Mammogram — right MLO. 64 y/o patient.
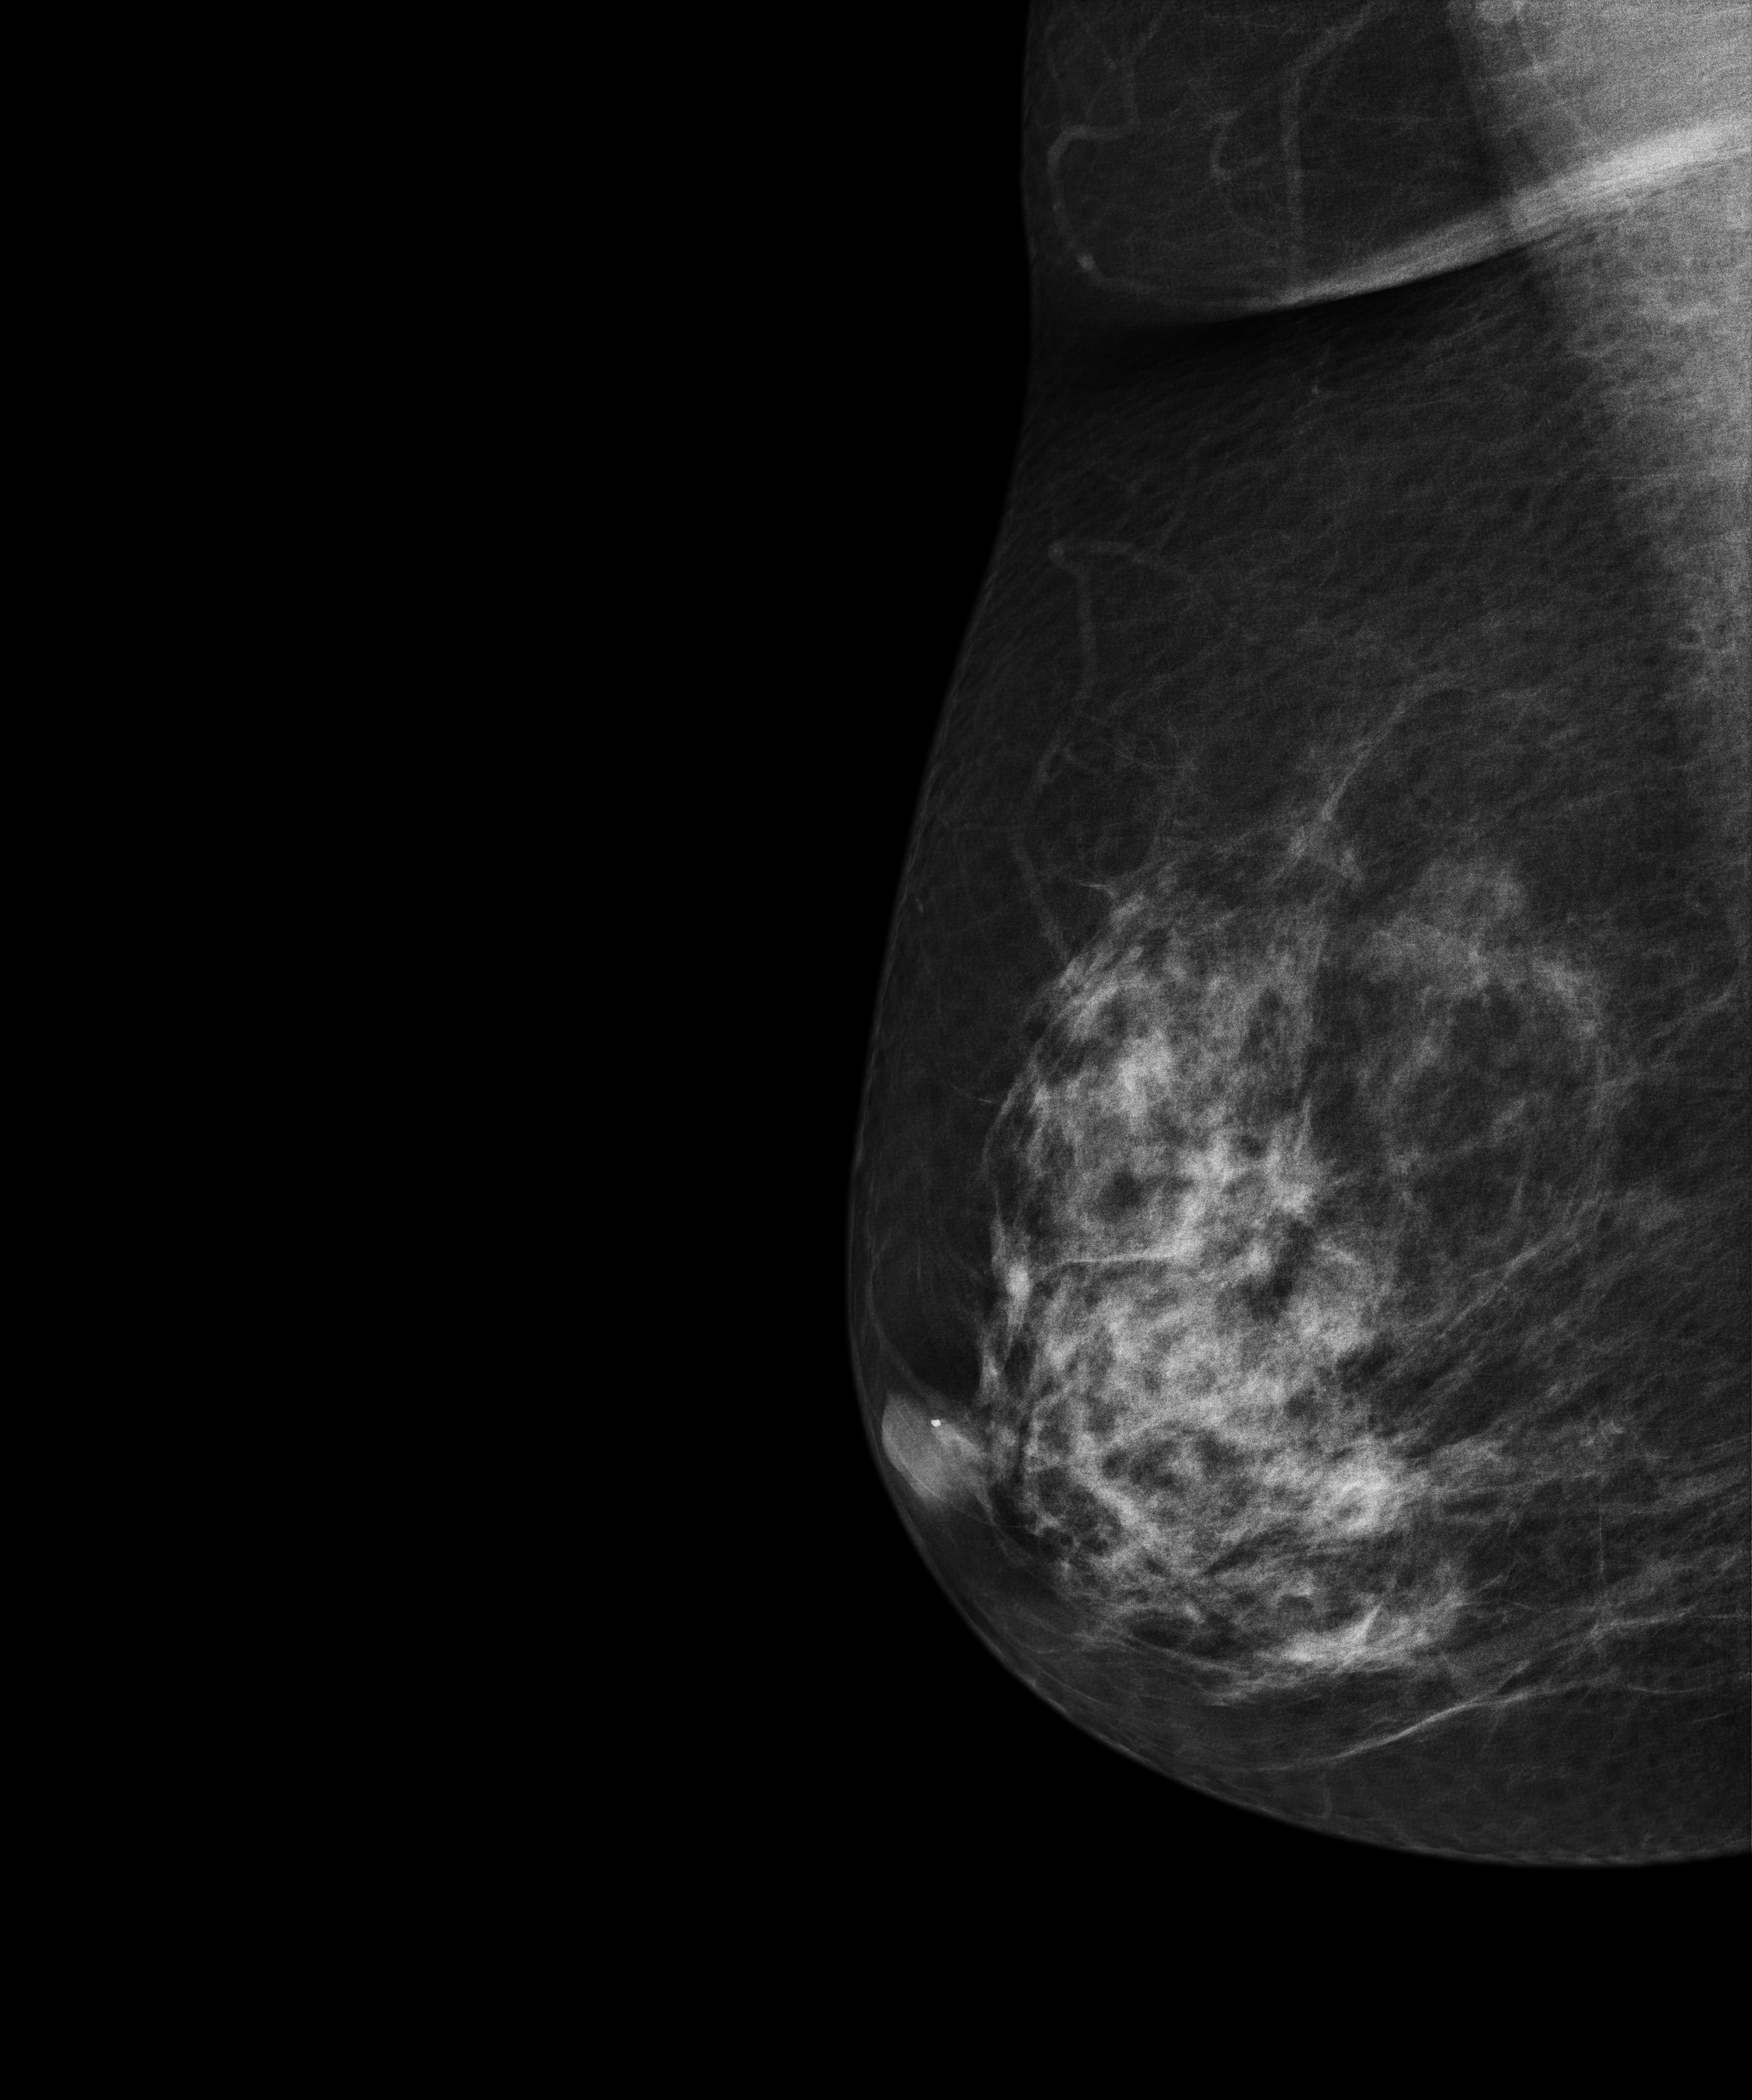
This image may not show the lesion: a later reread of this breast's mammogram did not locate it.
This breast has a mass, biopsy-proven benign.